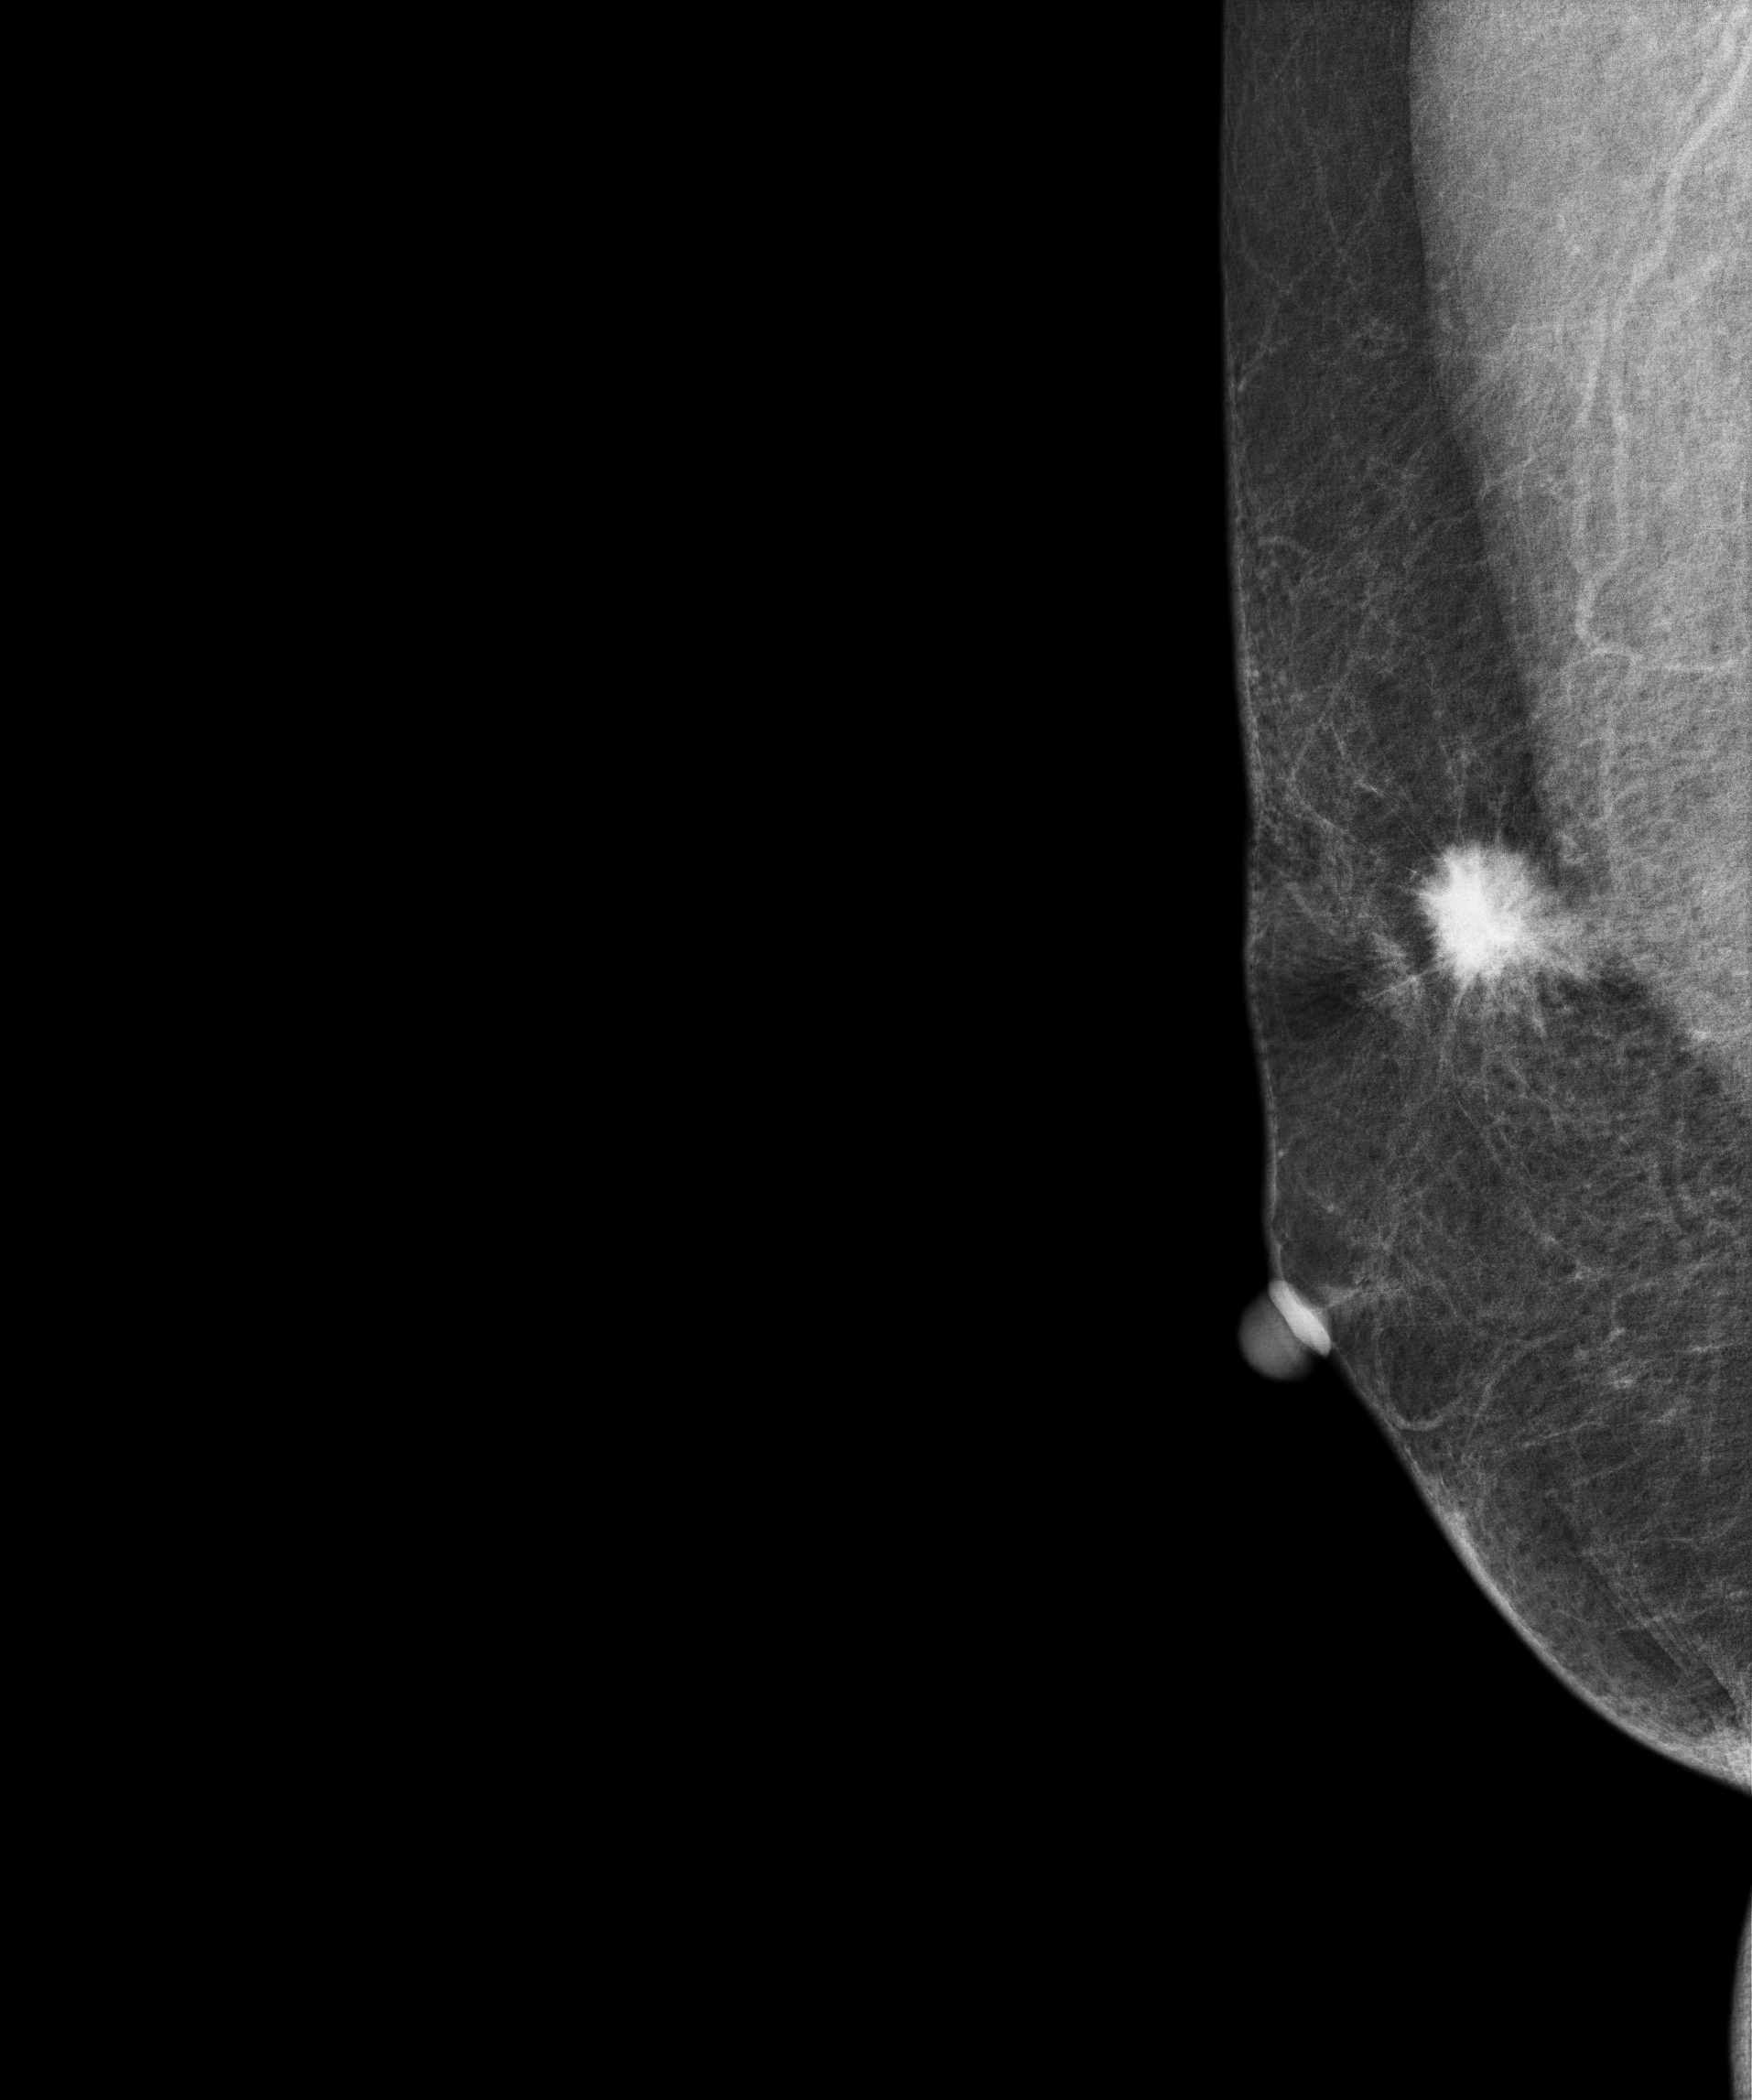
Mammogram, right breast, MLO view. 75 y/o patient.
This breast has a mass, histologically confirmed malignant. Molecular subtype: luminal A.